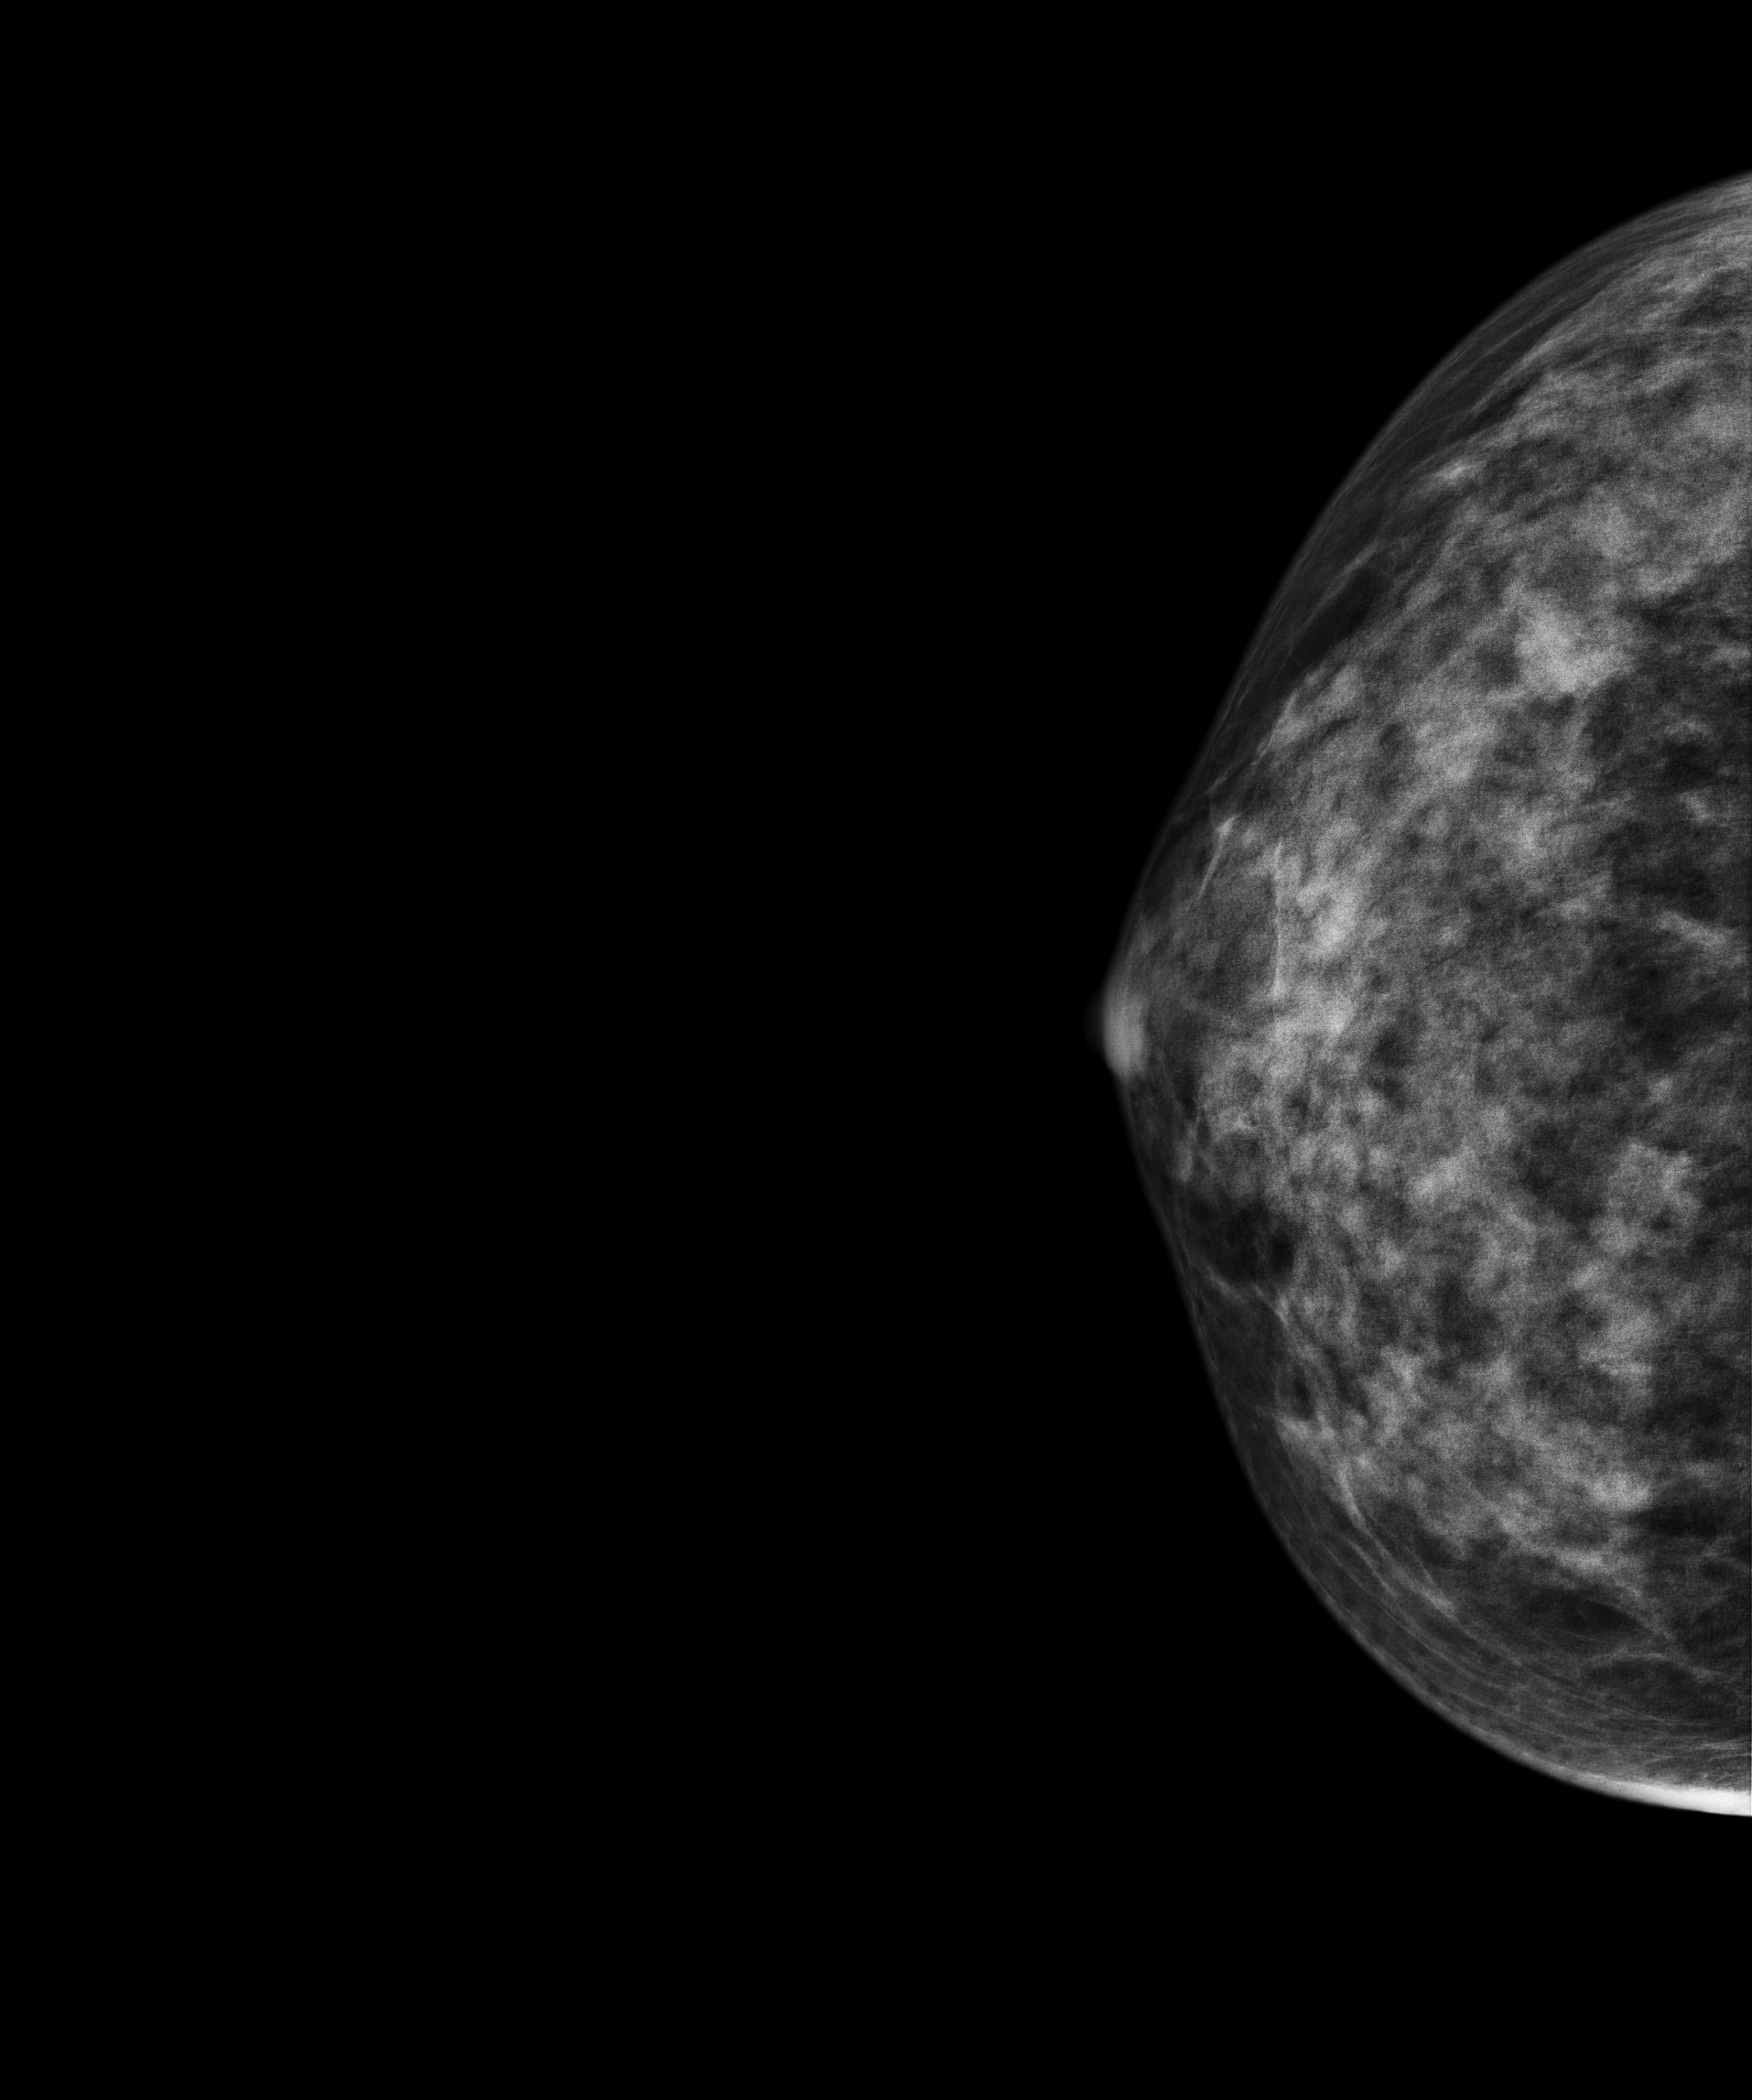
Right-breast mammogram, CC. 27-year-old patient.
This breast has a mass, biopsy-confirmed benign.